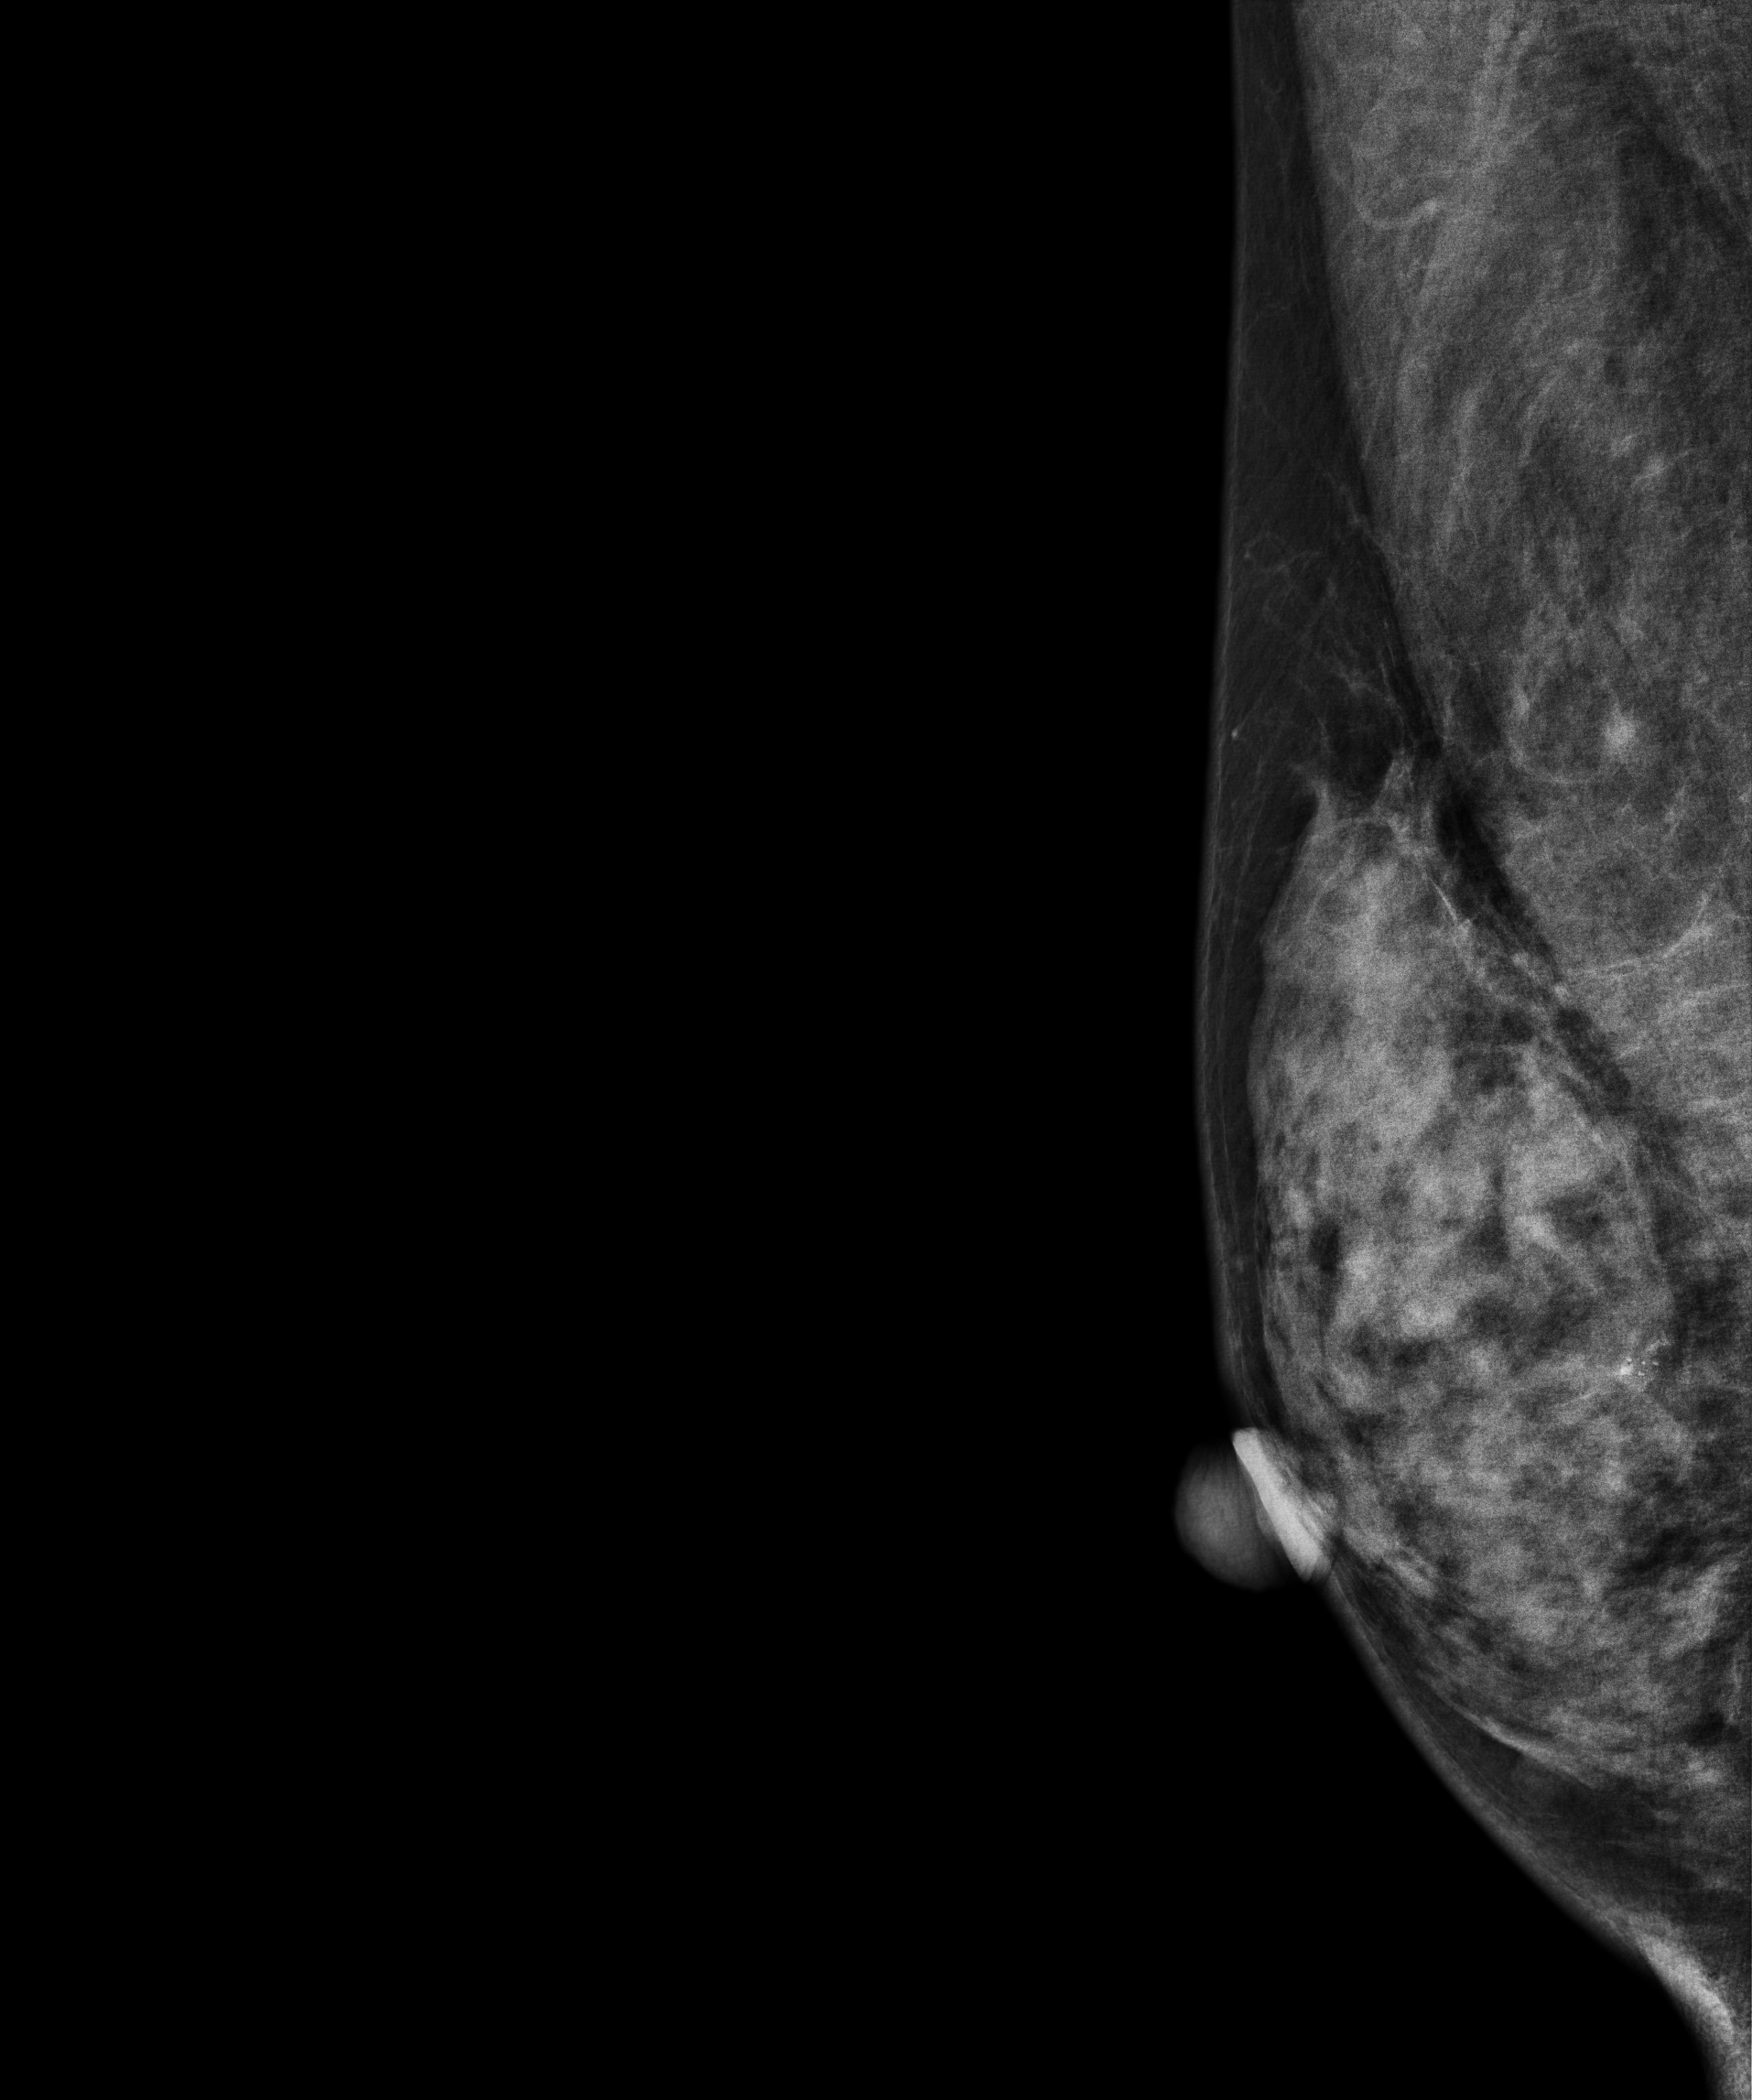
Right-breast mammogram, medio-lateral oblique. 49 y/o patient.
This breast has calcifications, biopsy-proven malignant.